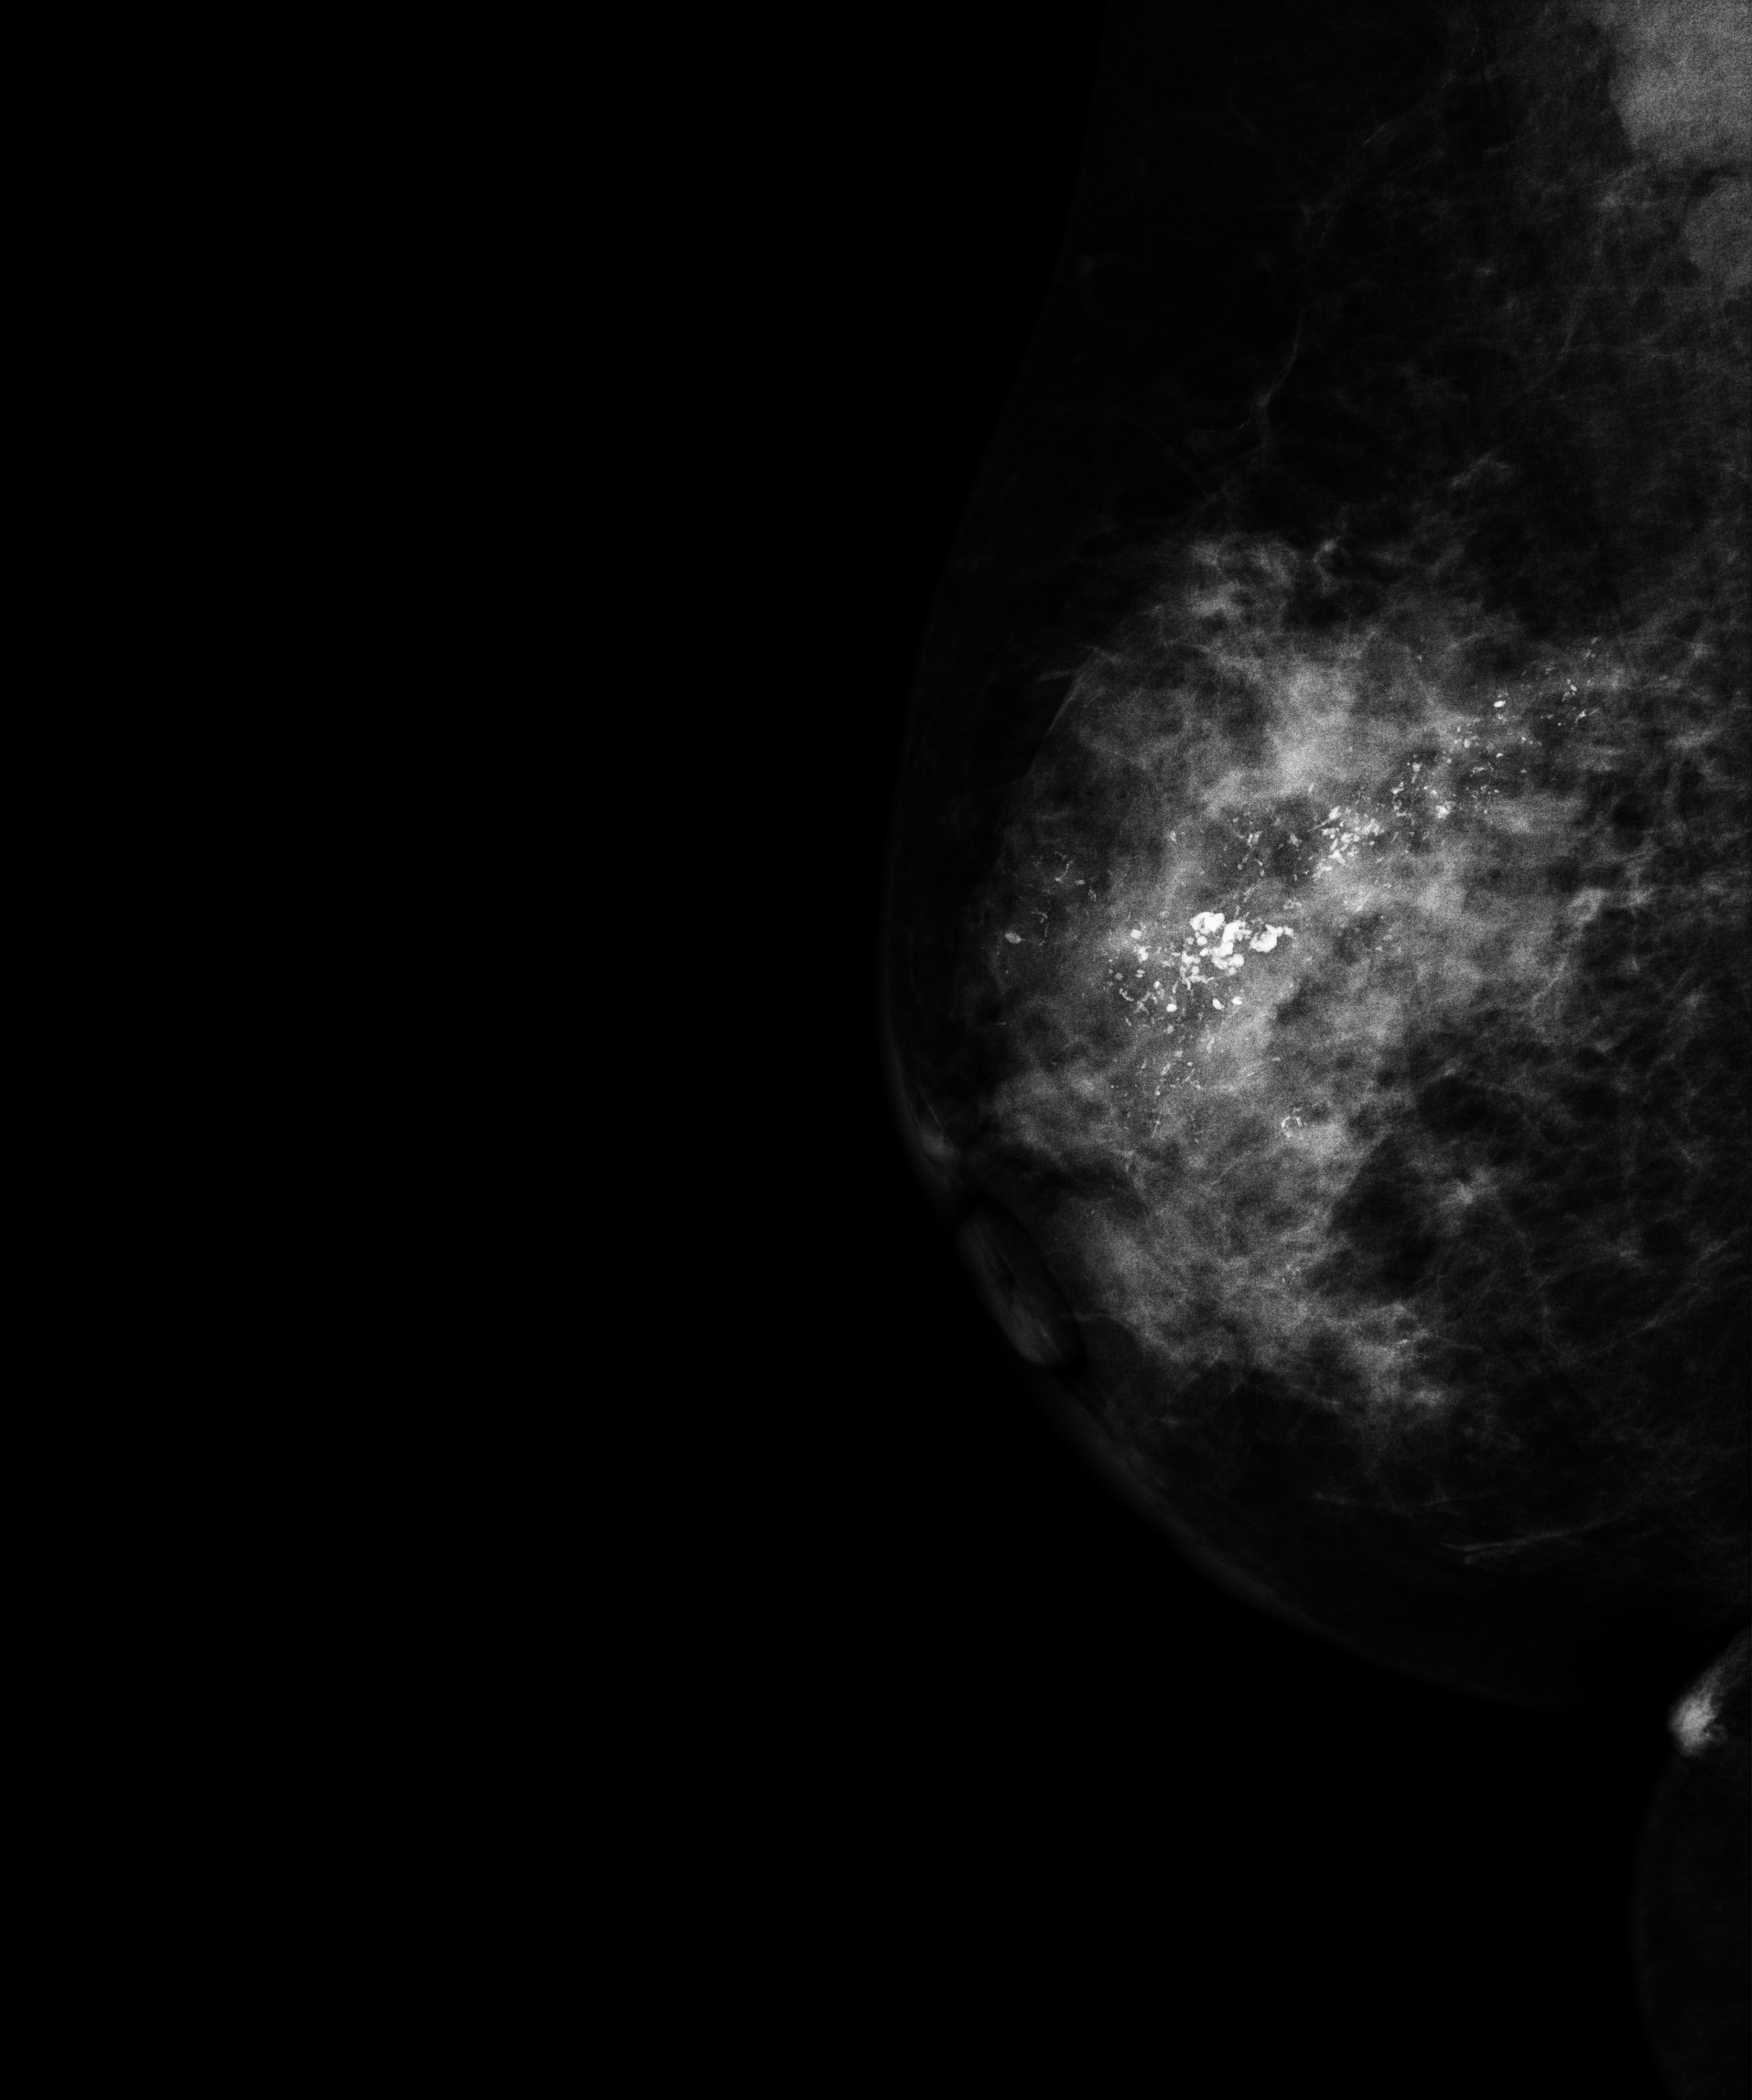
Right-breast mammogram, medio-lateral oblique. 60 y/o patient.
This breast has calcifications, biopsy-confirmed malignant. Molecular subtype: HER2-enriched.